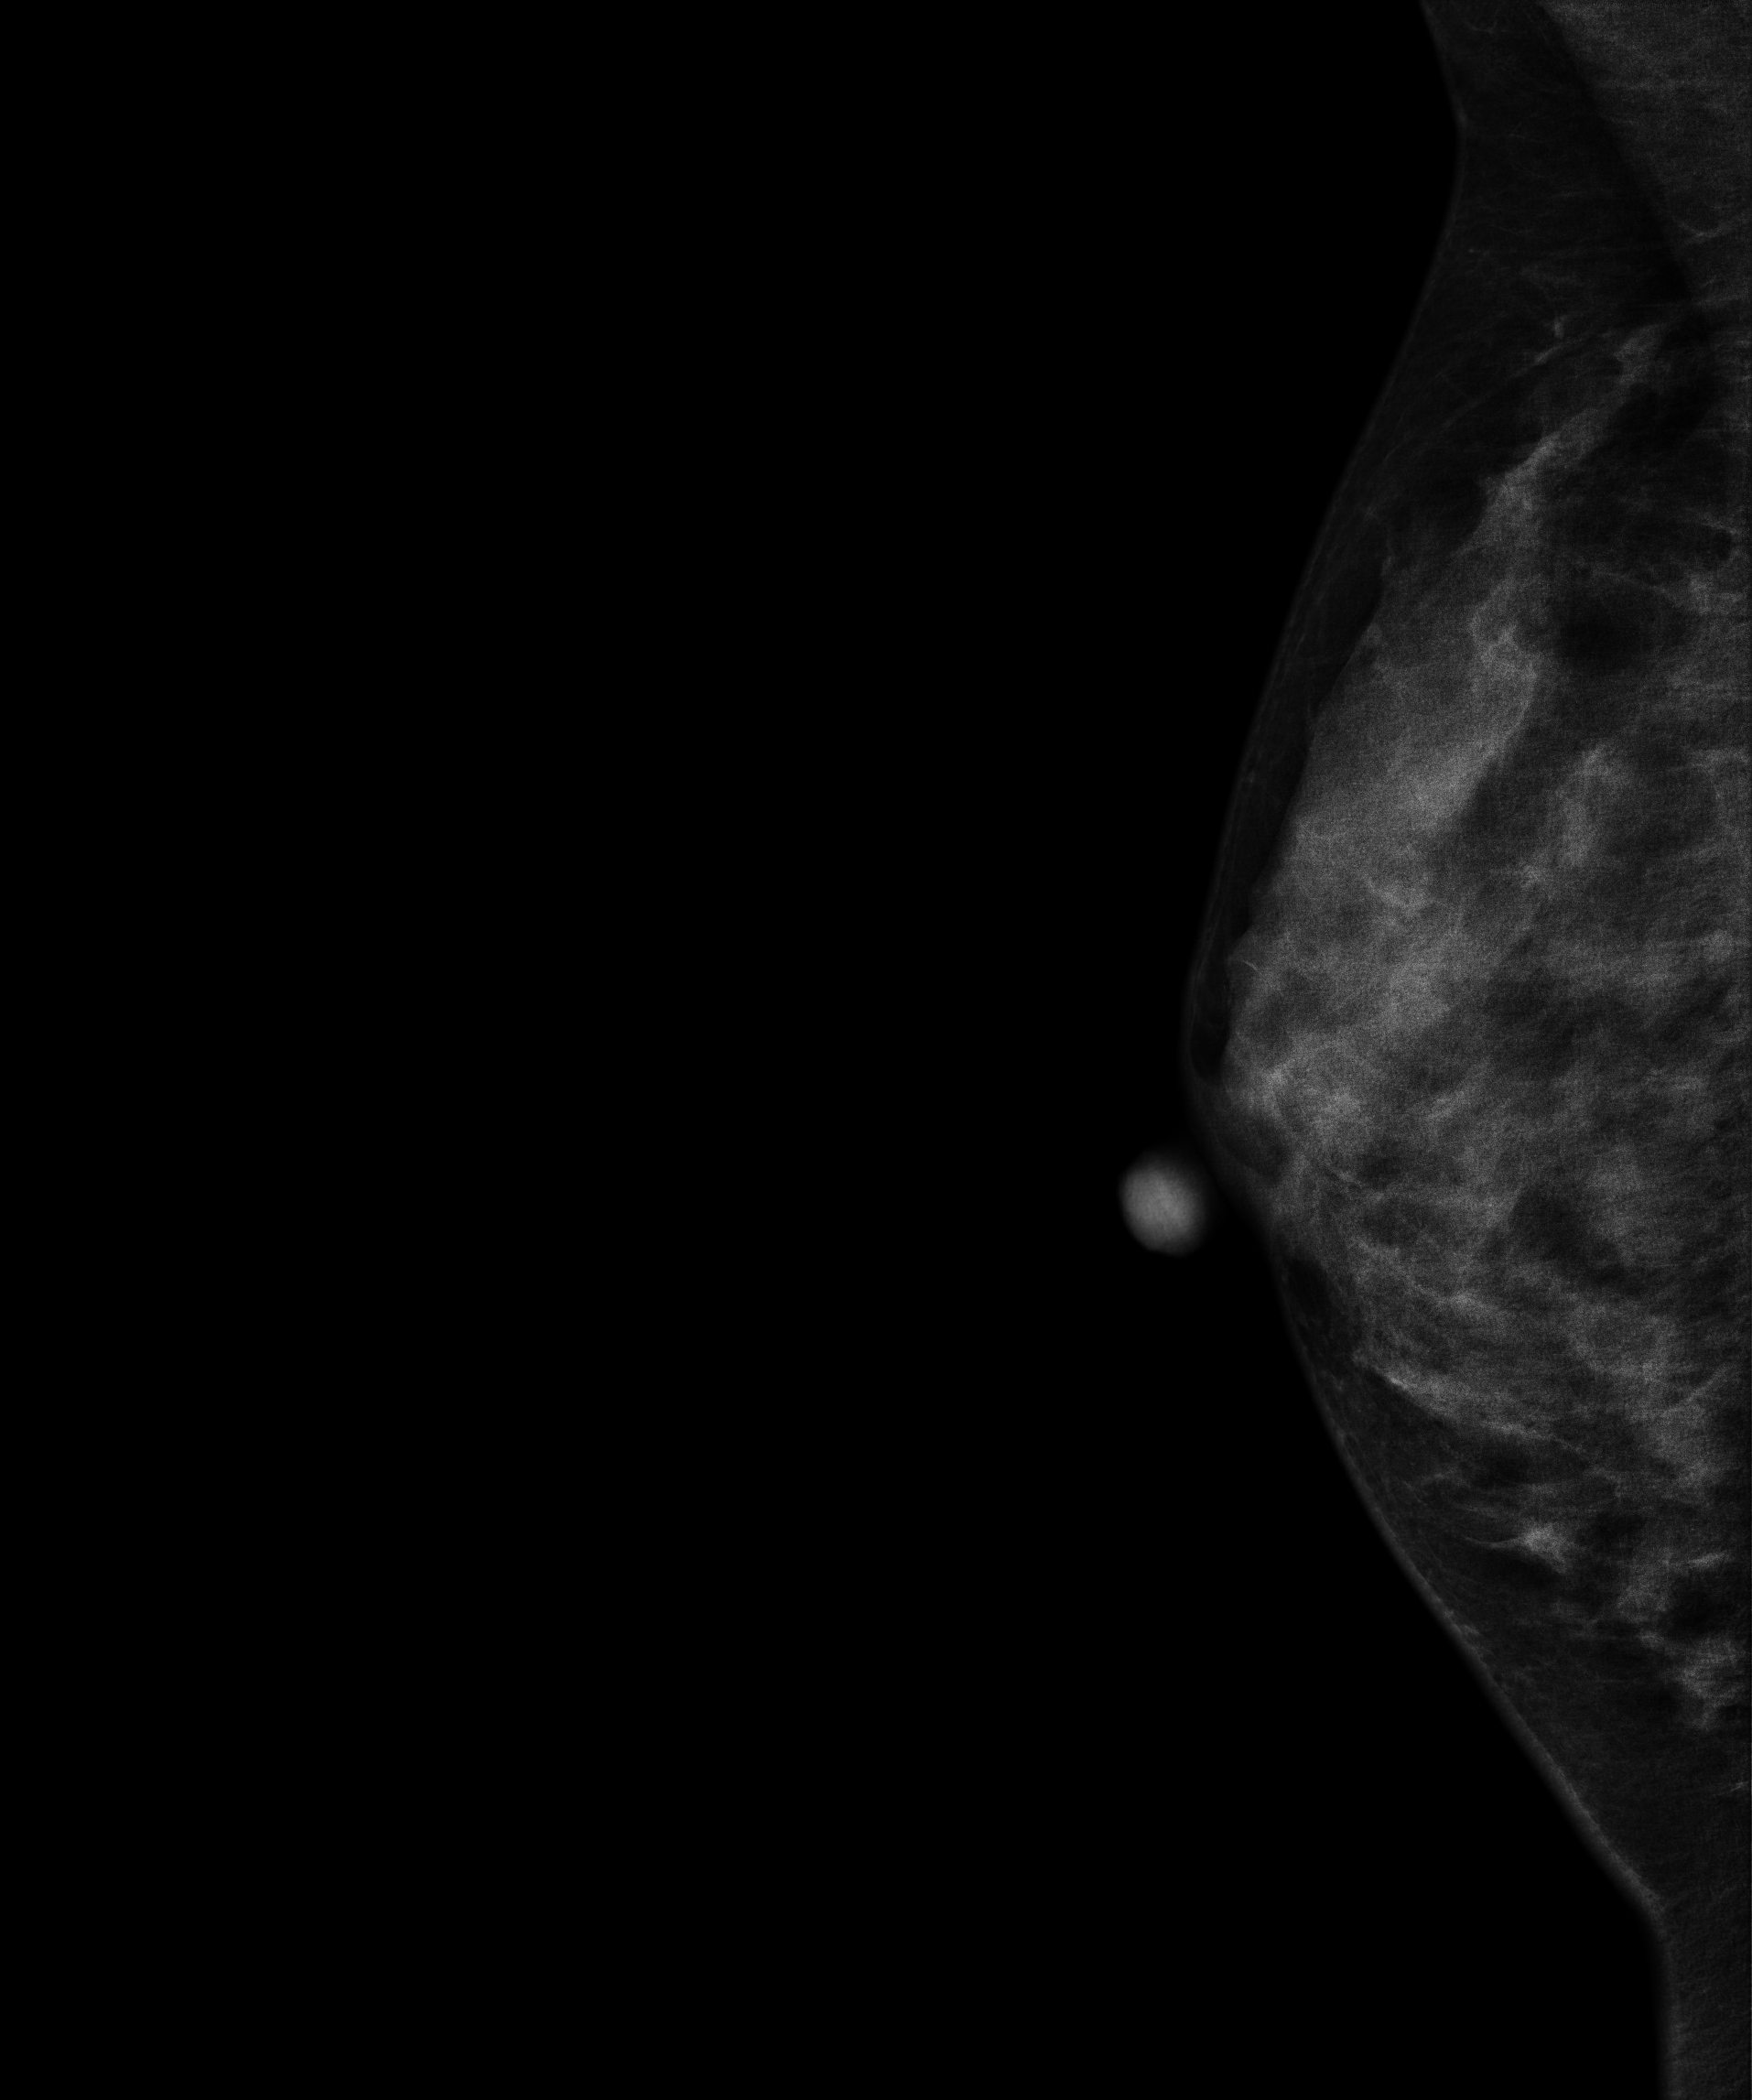
Right-breast mammogram, MLO. Patient age 33.
Contralateral breast — no documented abnormality on this side.